Mammogram, right breast, MLO view. Patient age 38.
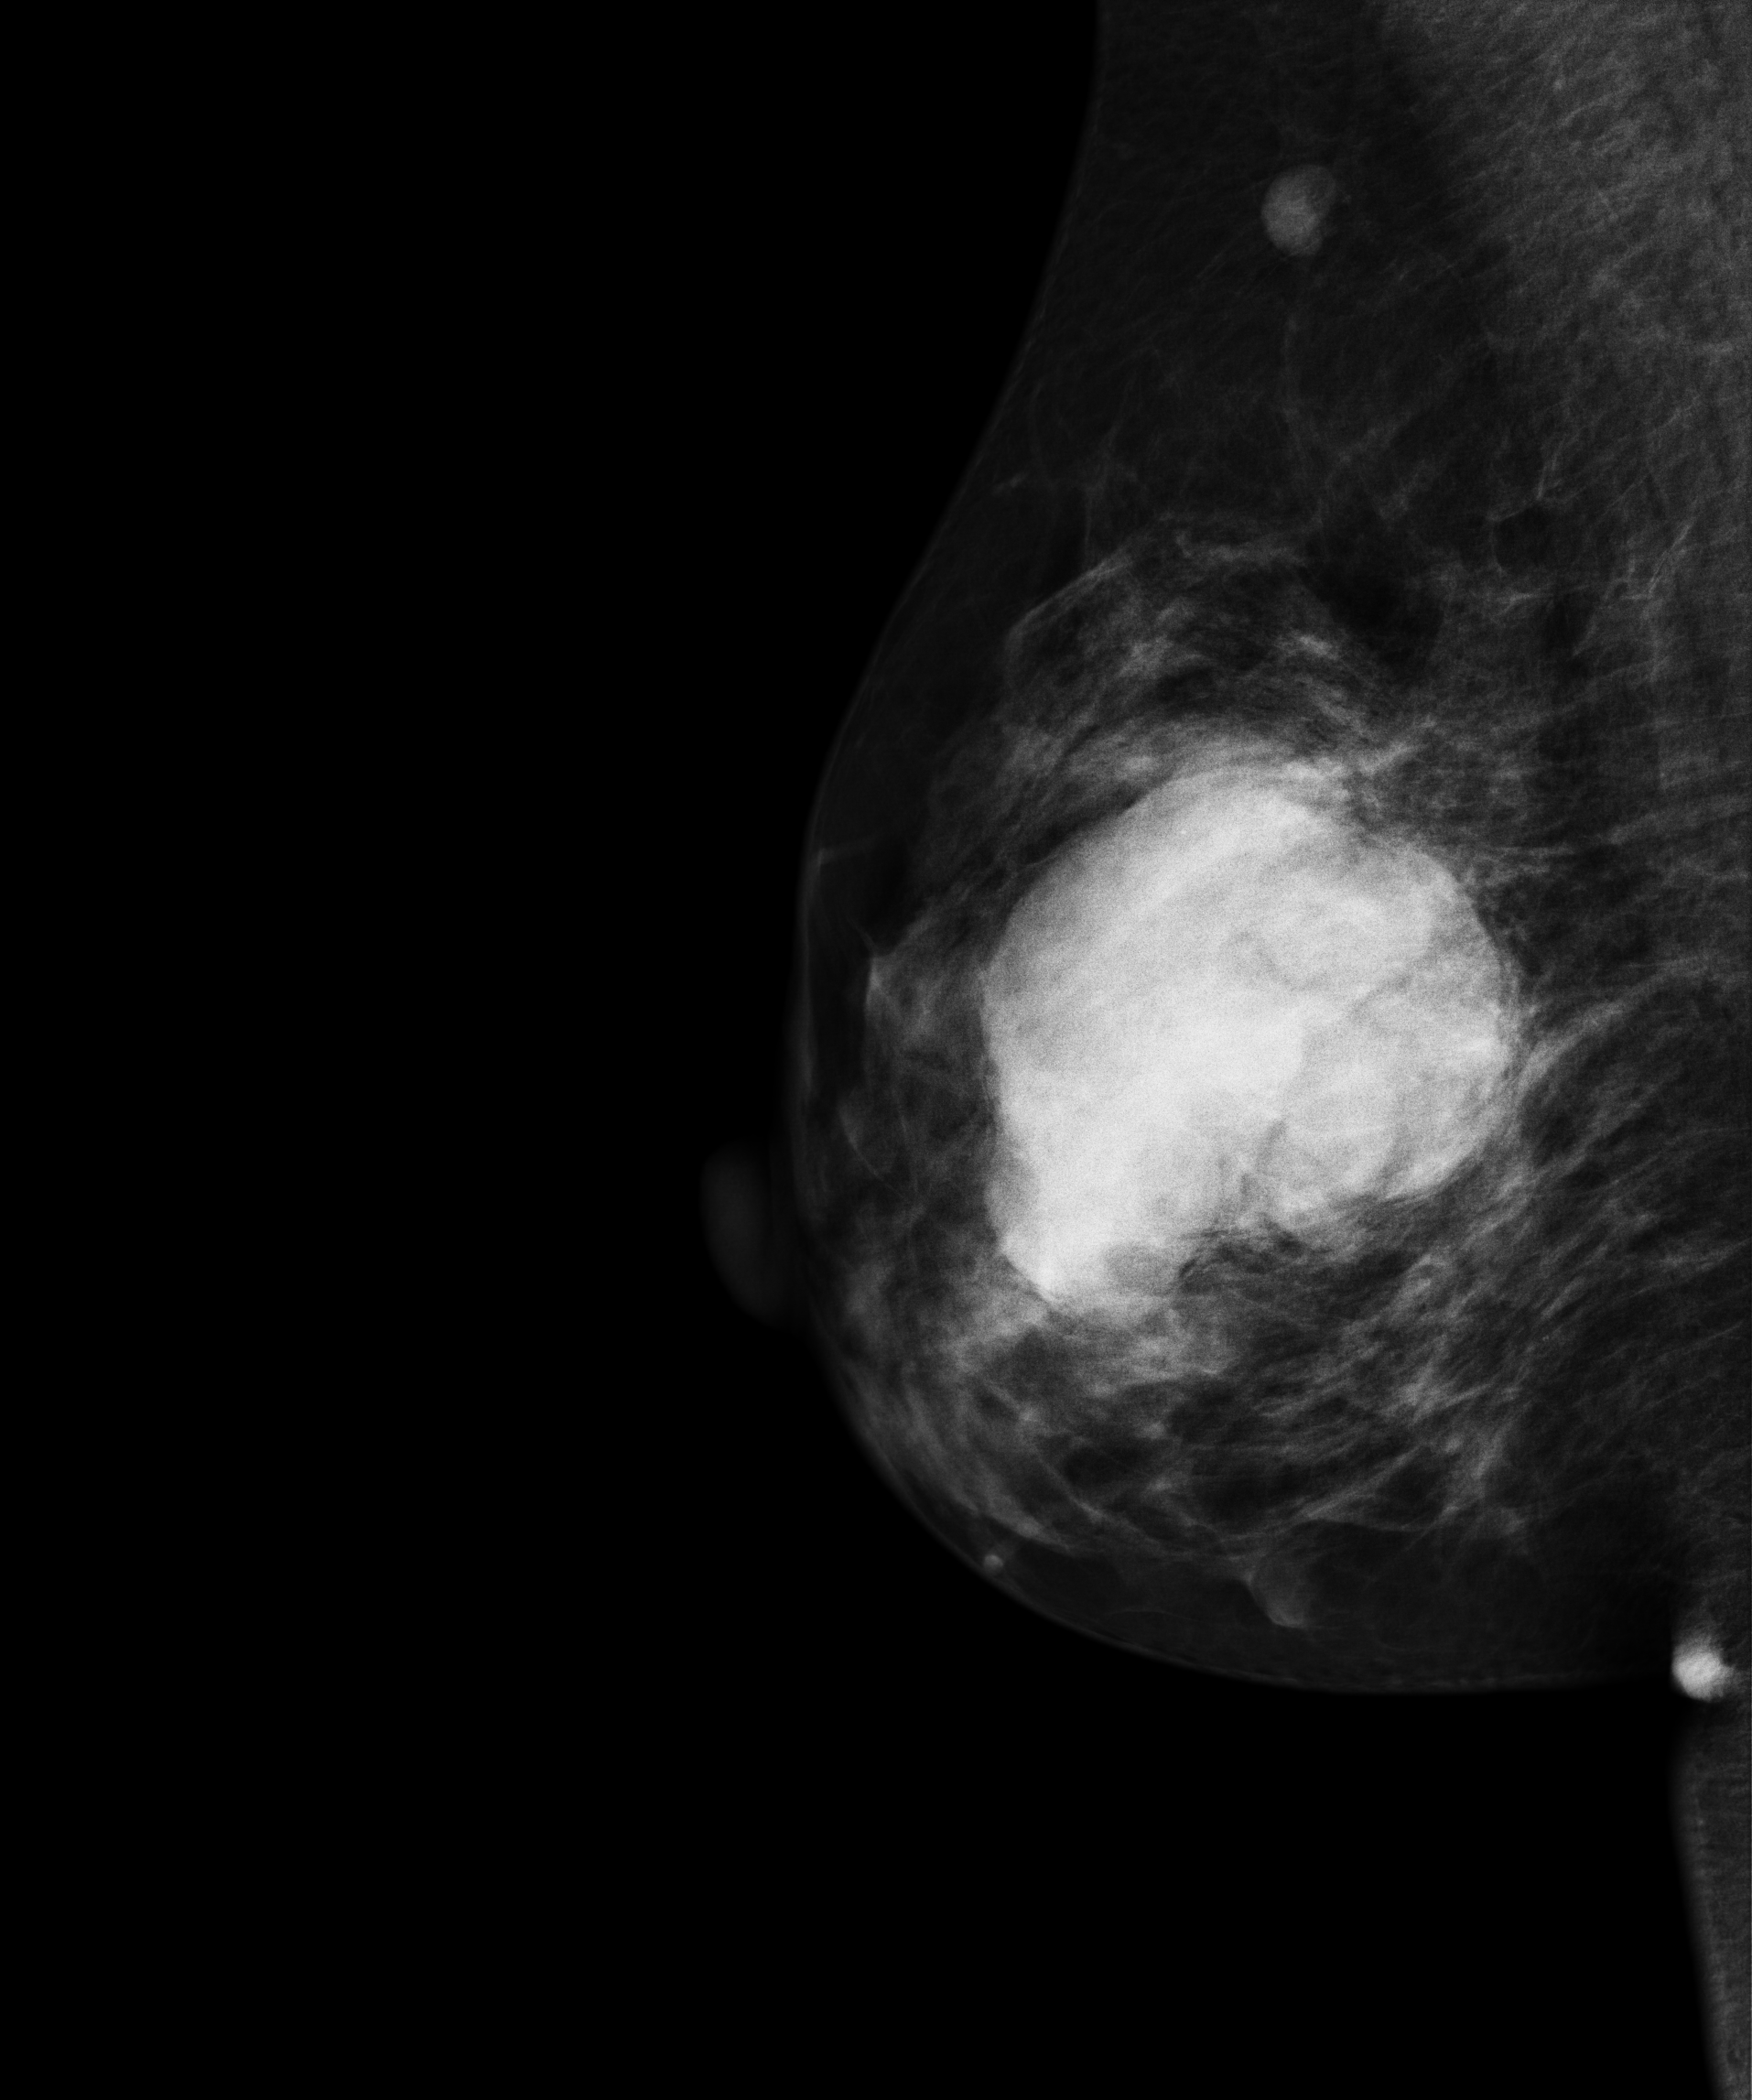
This breast has a mass, biopsy-proven benign.